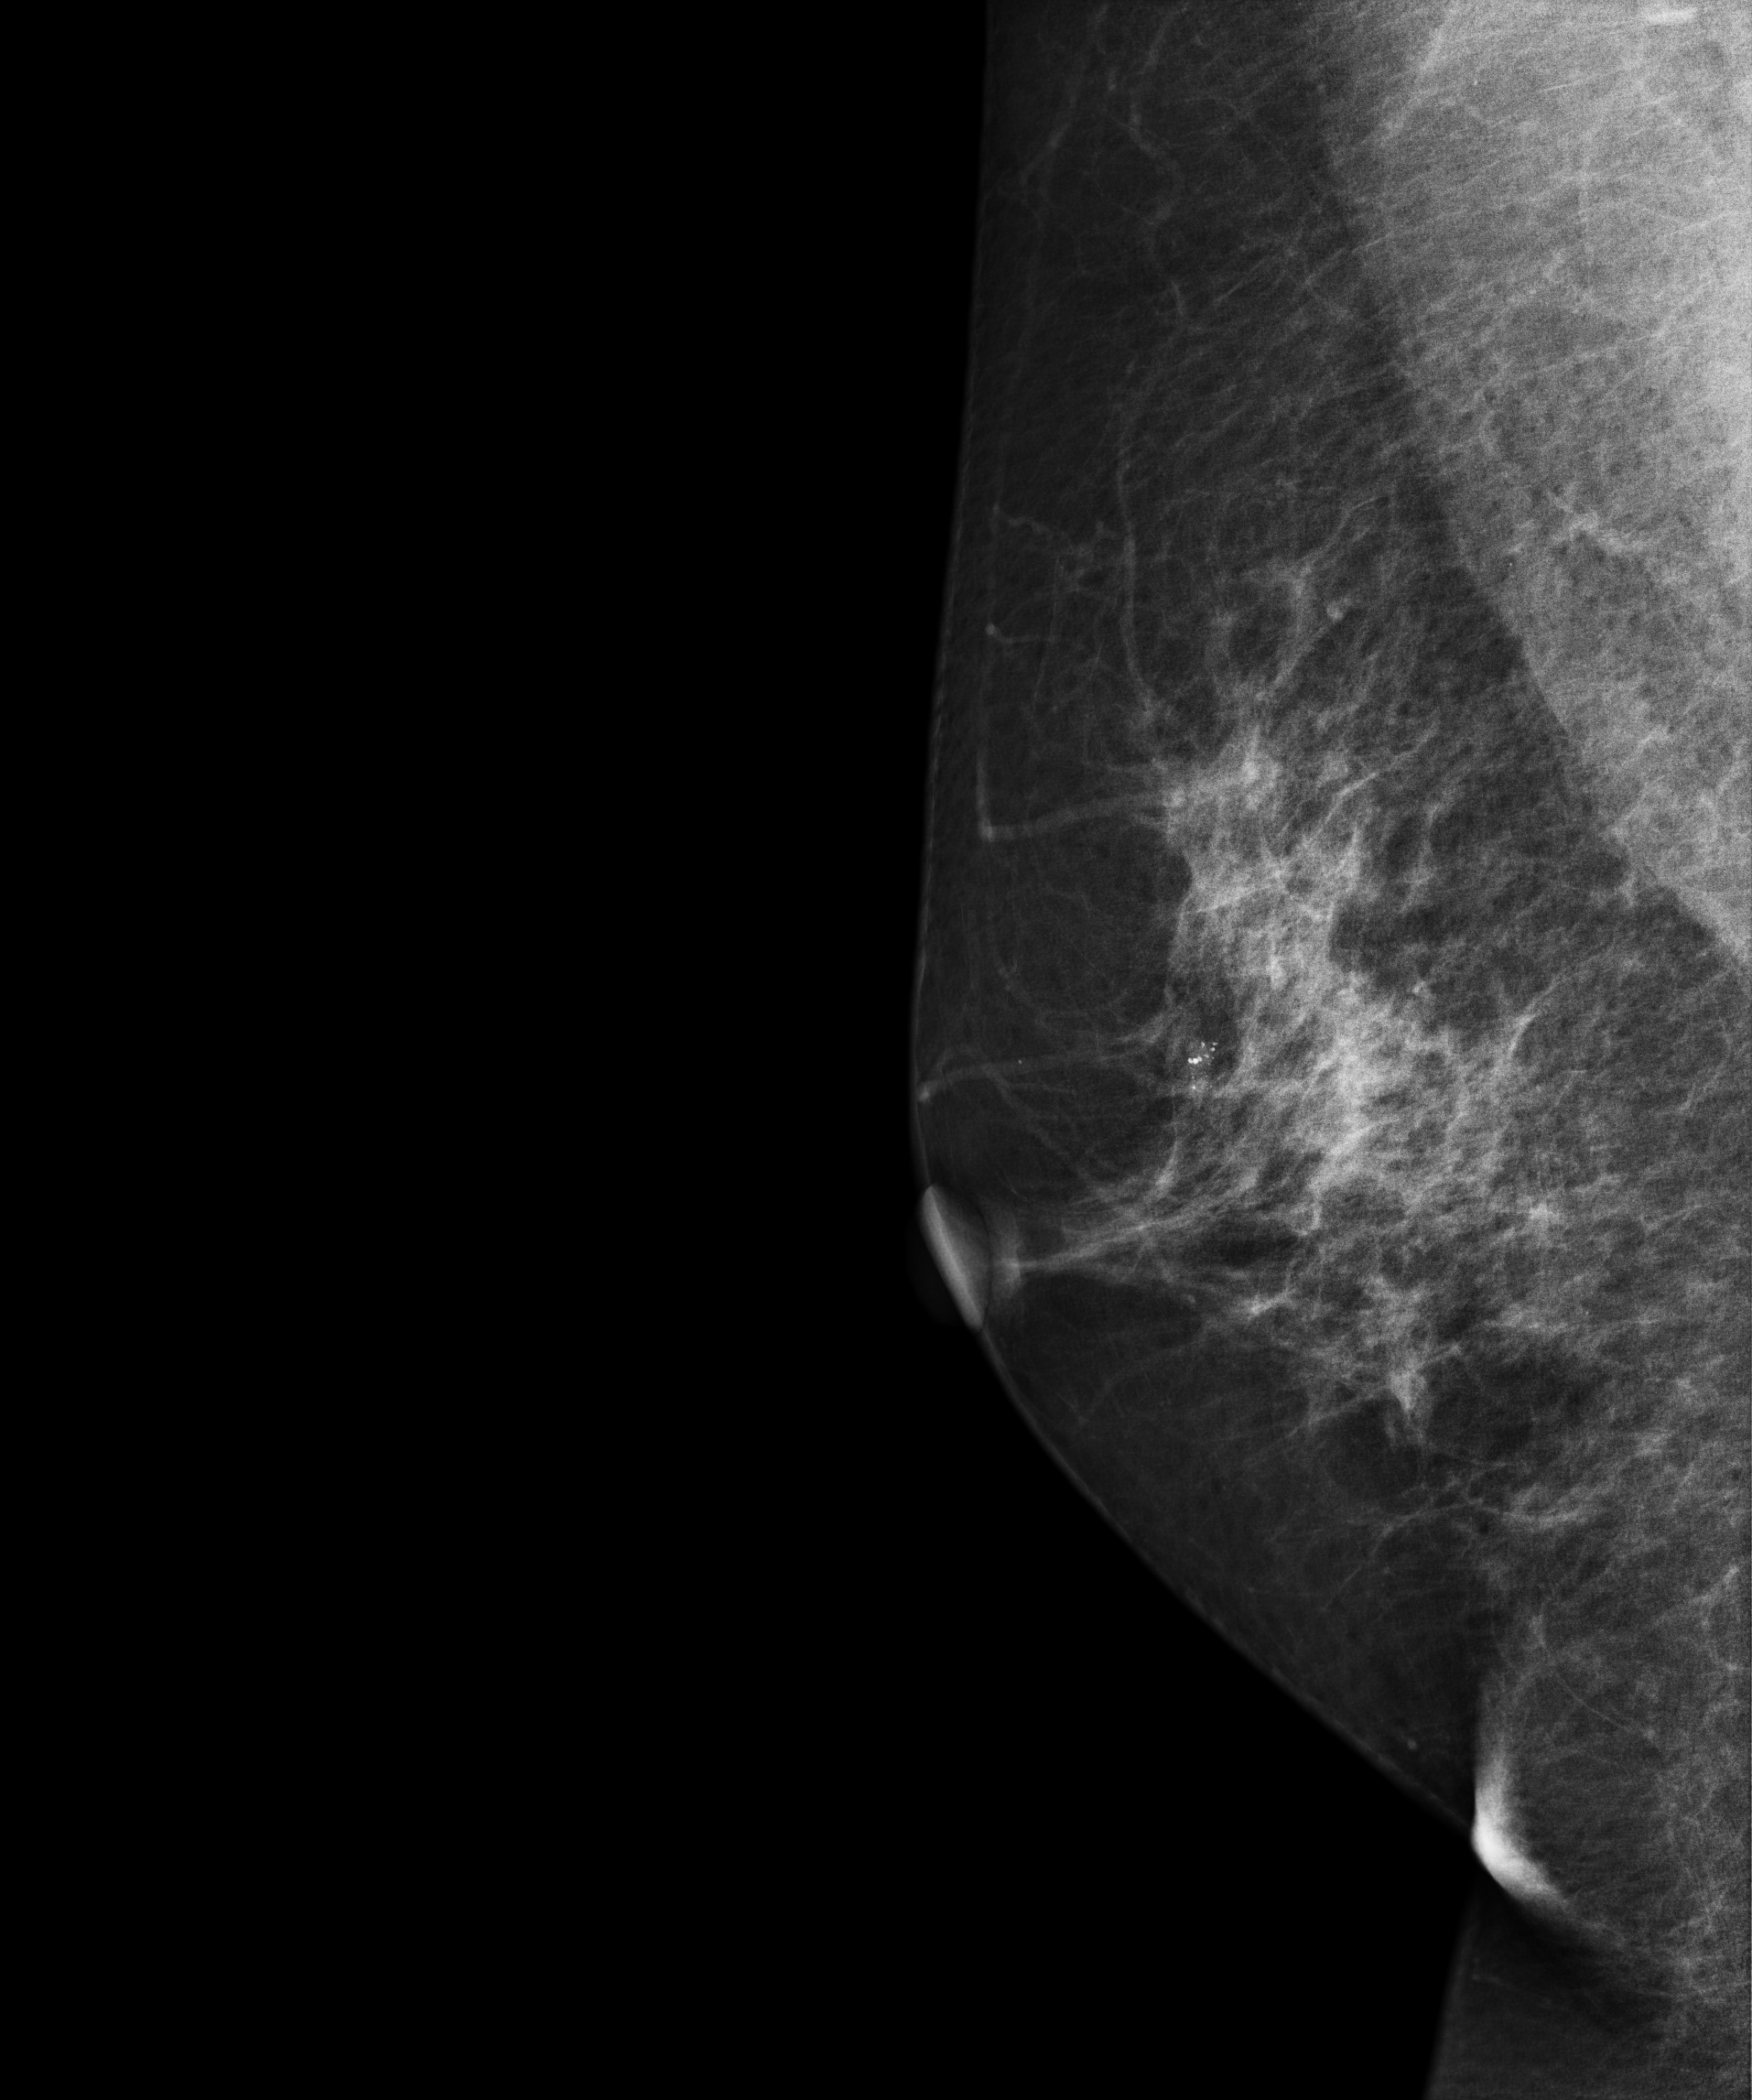
Mammogram — right medio-lateral oblique. Patient age 58.
This breast has calcifications, biopsy-proven benign.